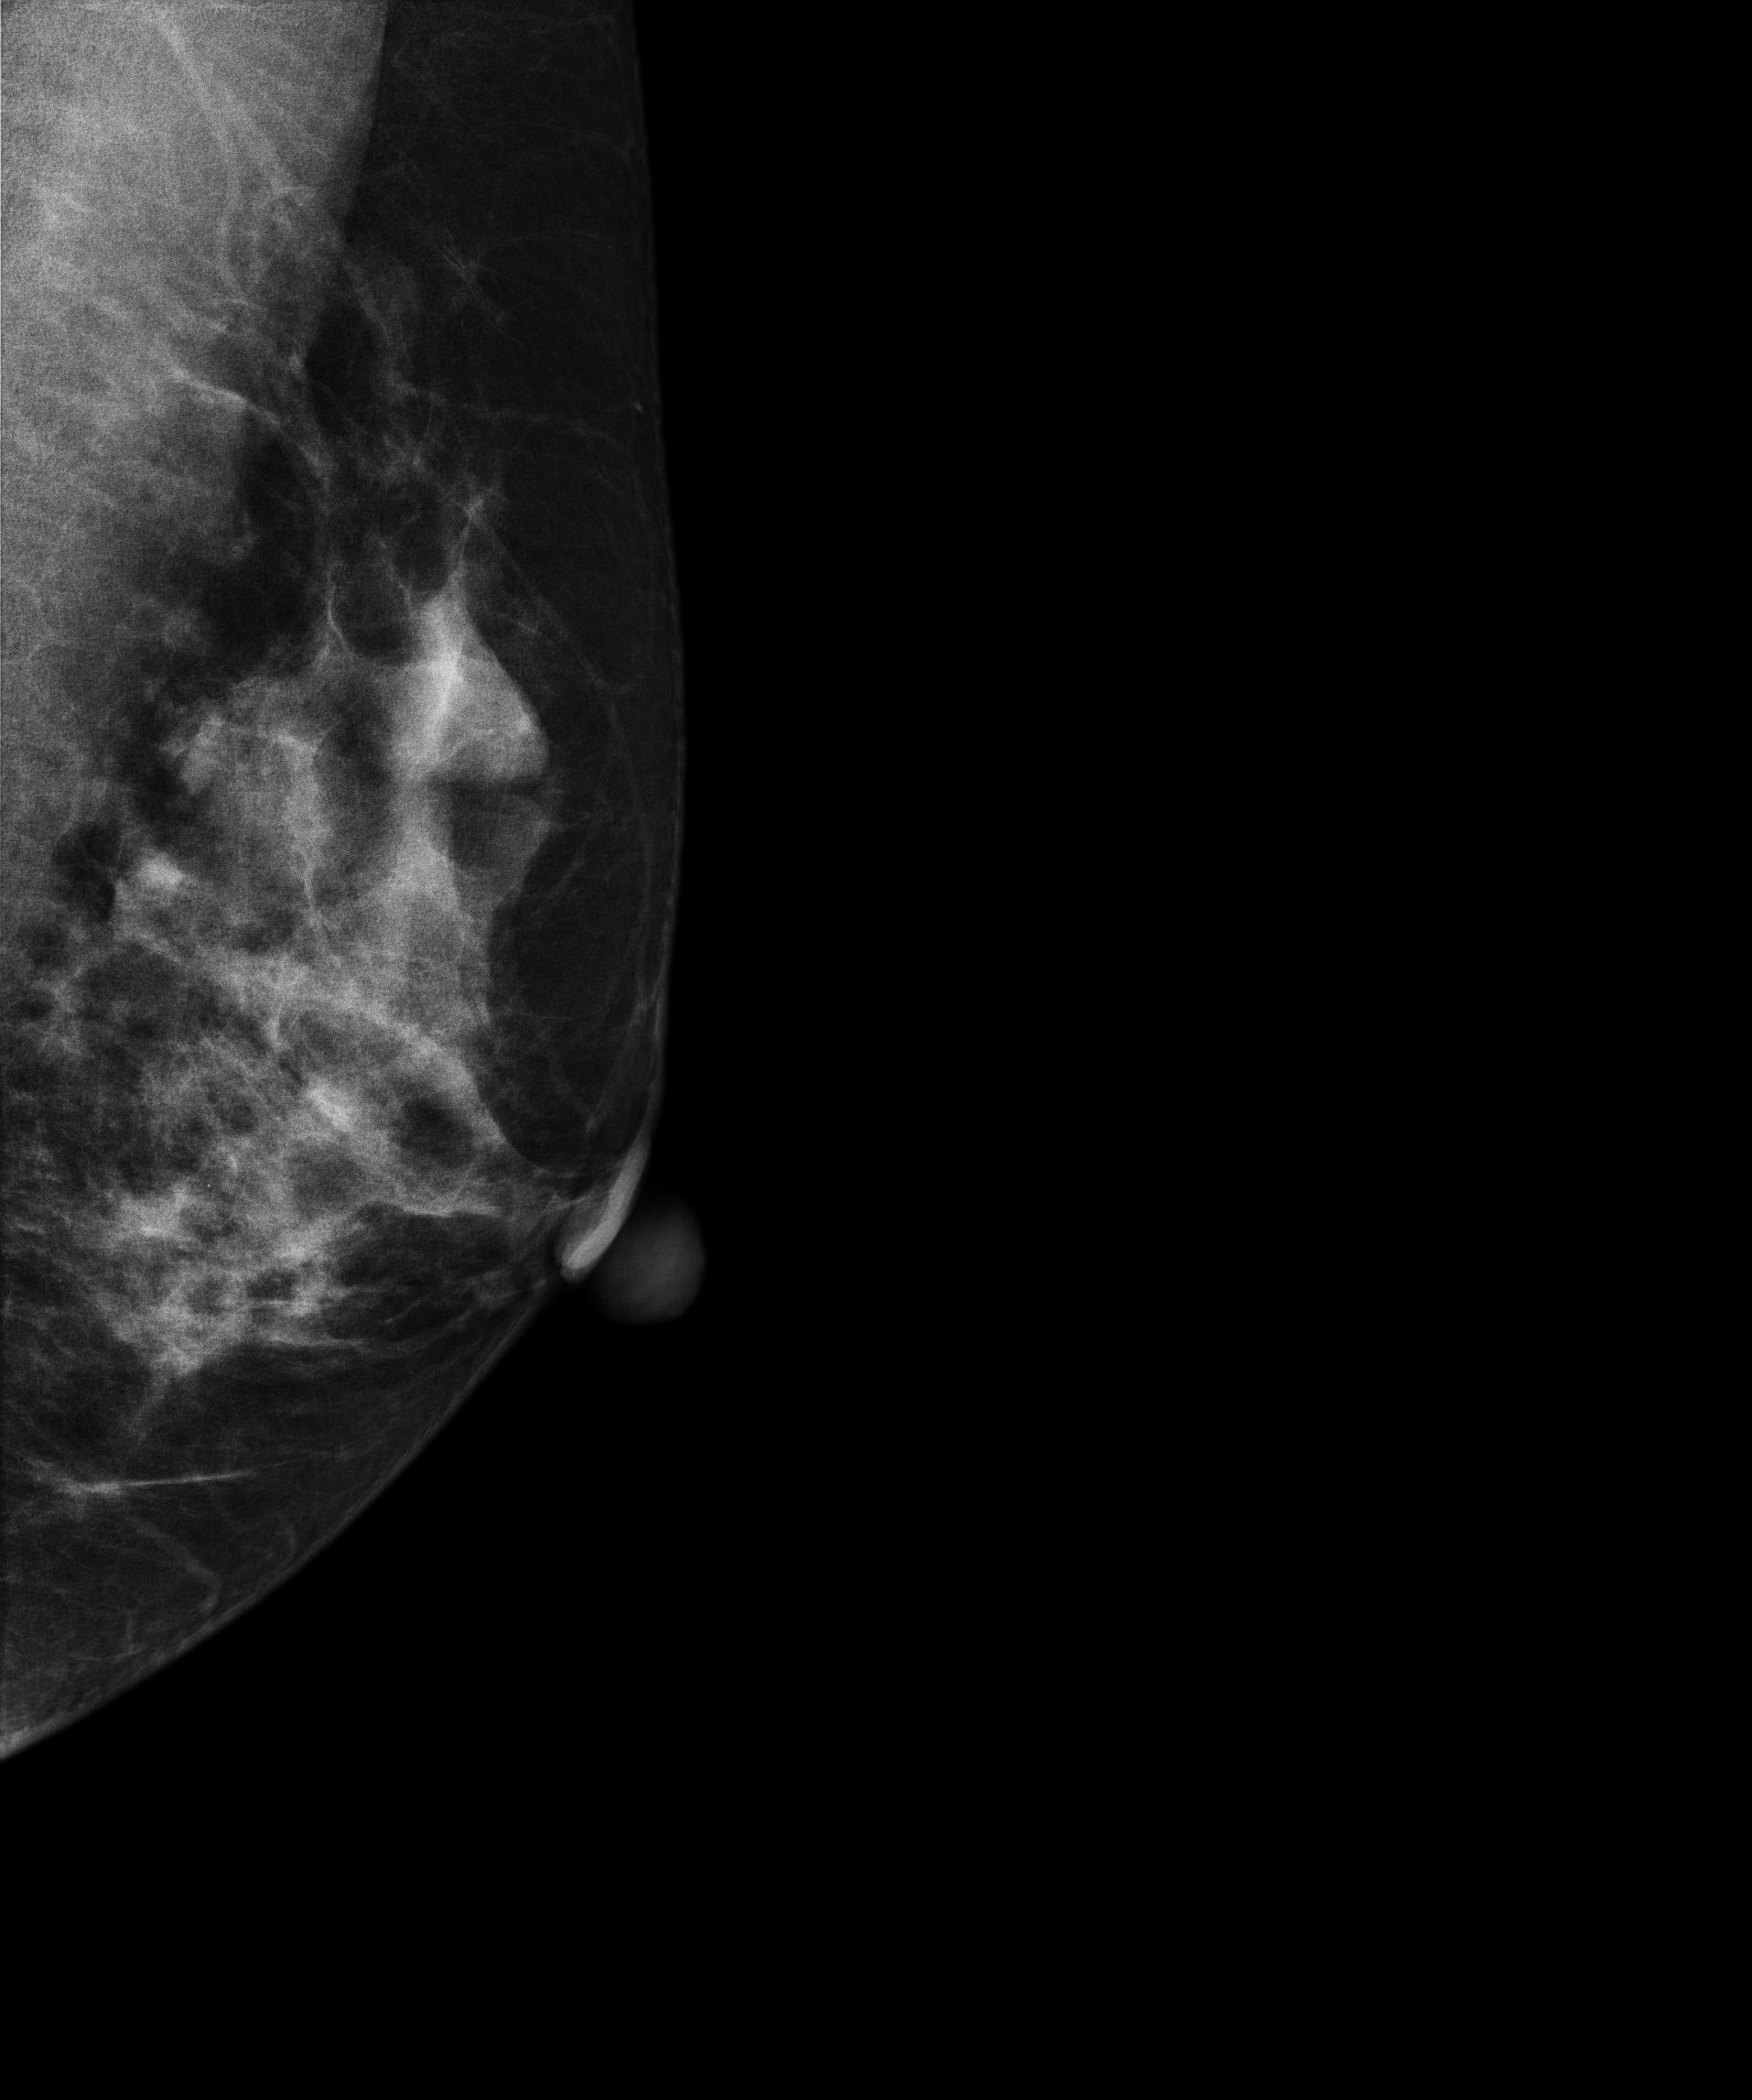
Mammogram, left breast, medio-lateral oblique view. Patient age 40.
This breast has a mass and calcifications, biopsy-proven benign.